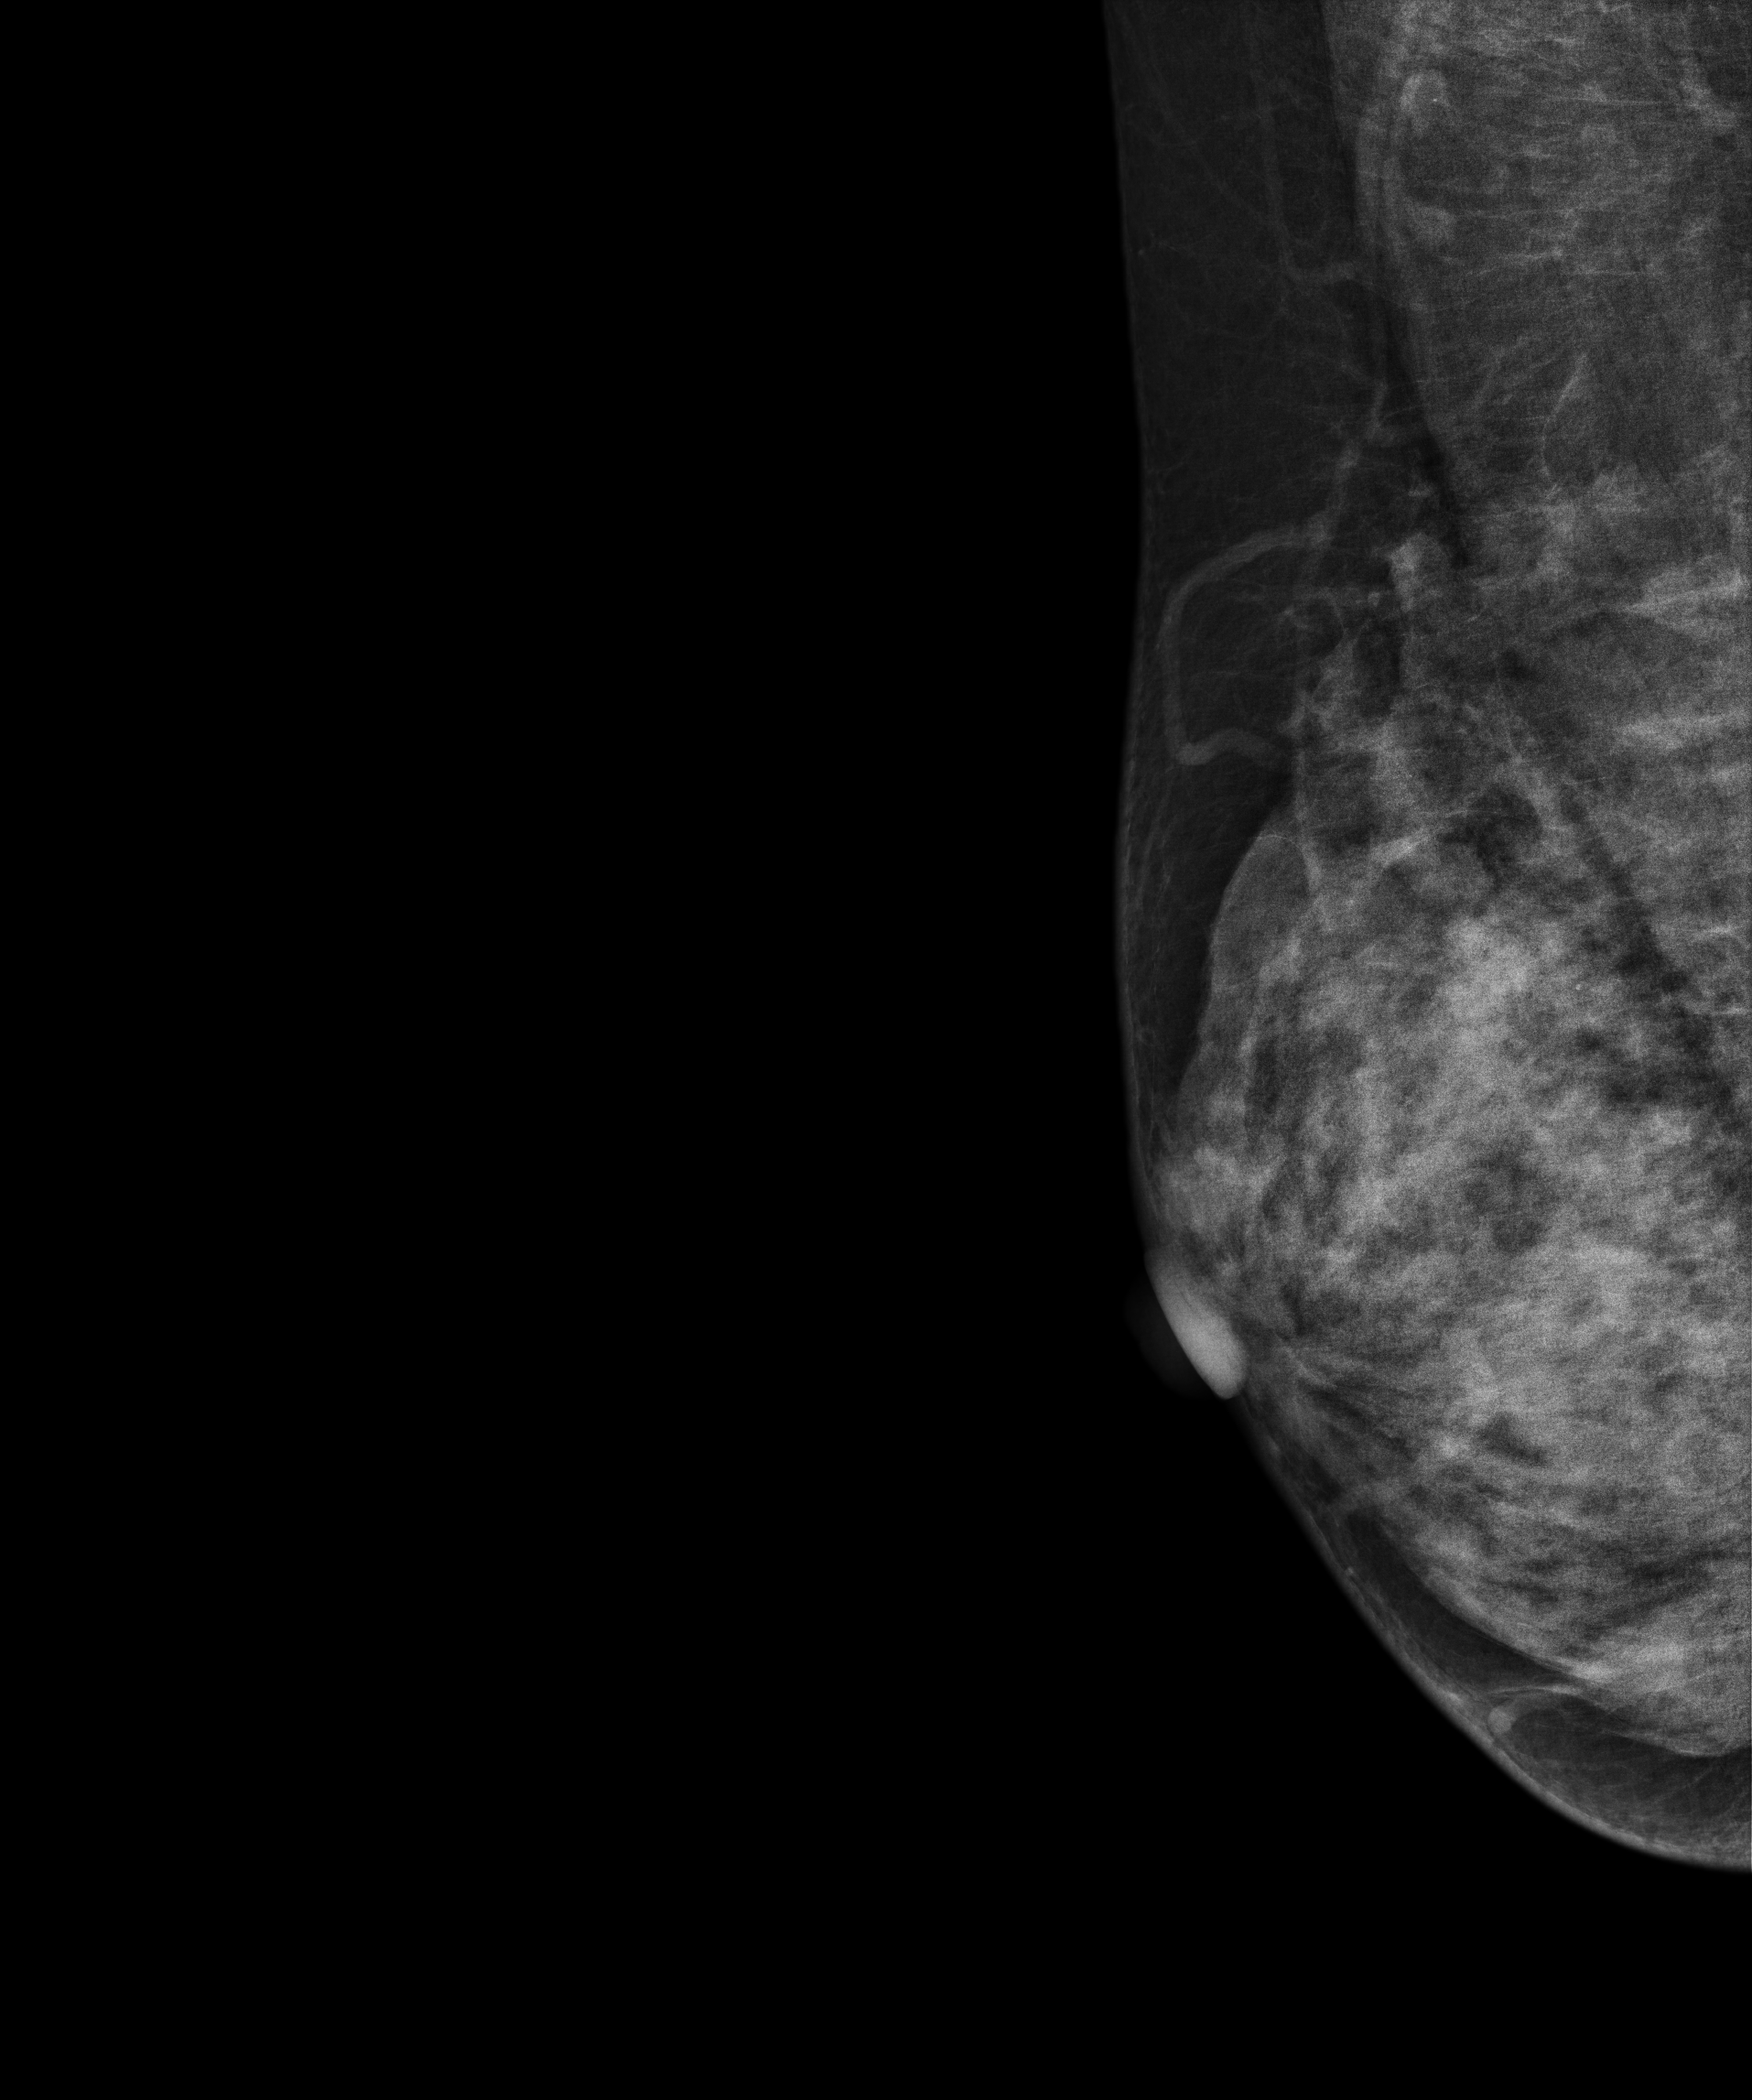
Right-breast mammogram, medio-lateral oblique. 45-year-old patient.
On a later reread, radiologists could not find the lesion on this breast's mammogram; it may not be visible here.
This breast has a mass, biopsy-proven benign.